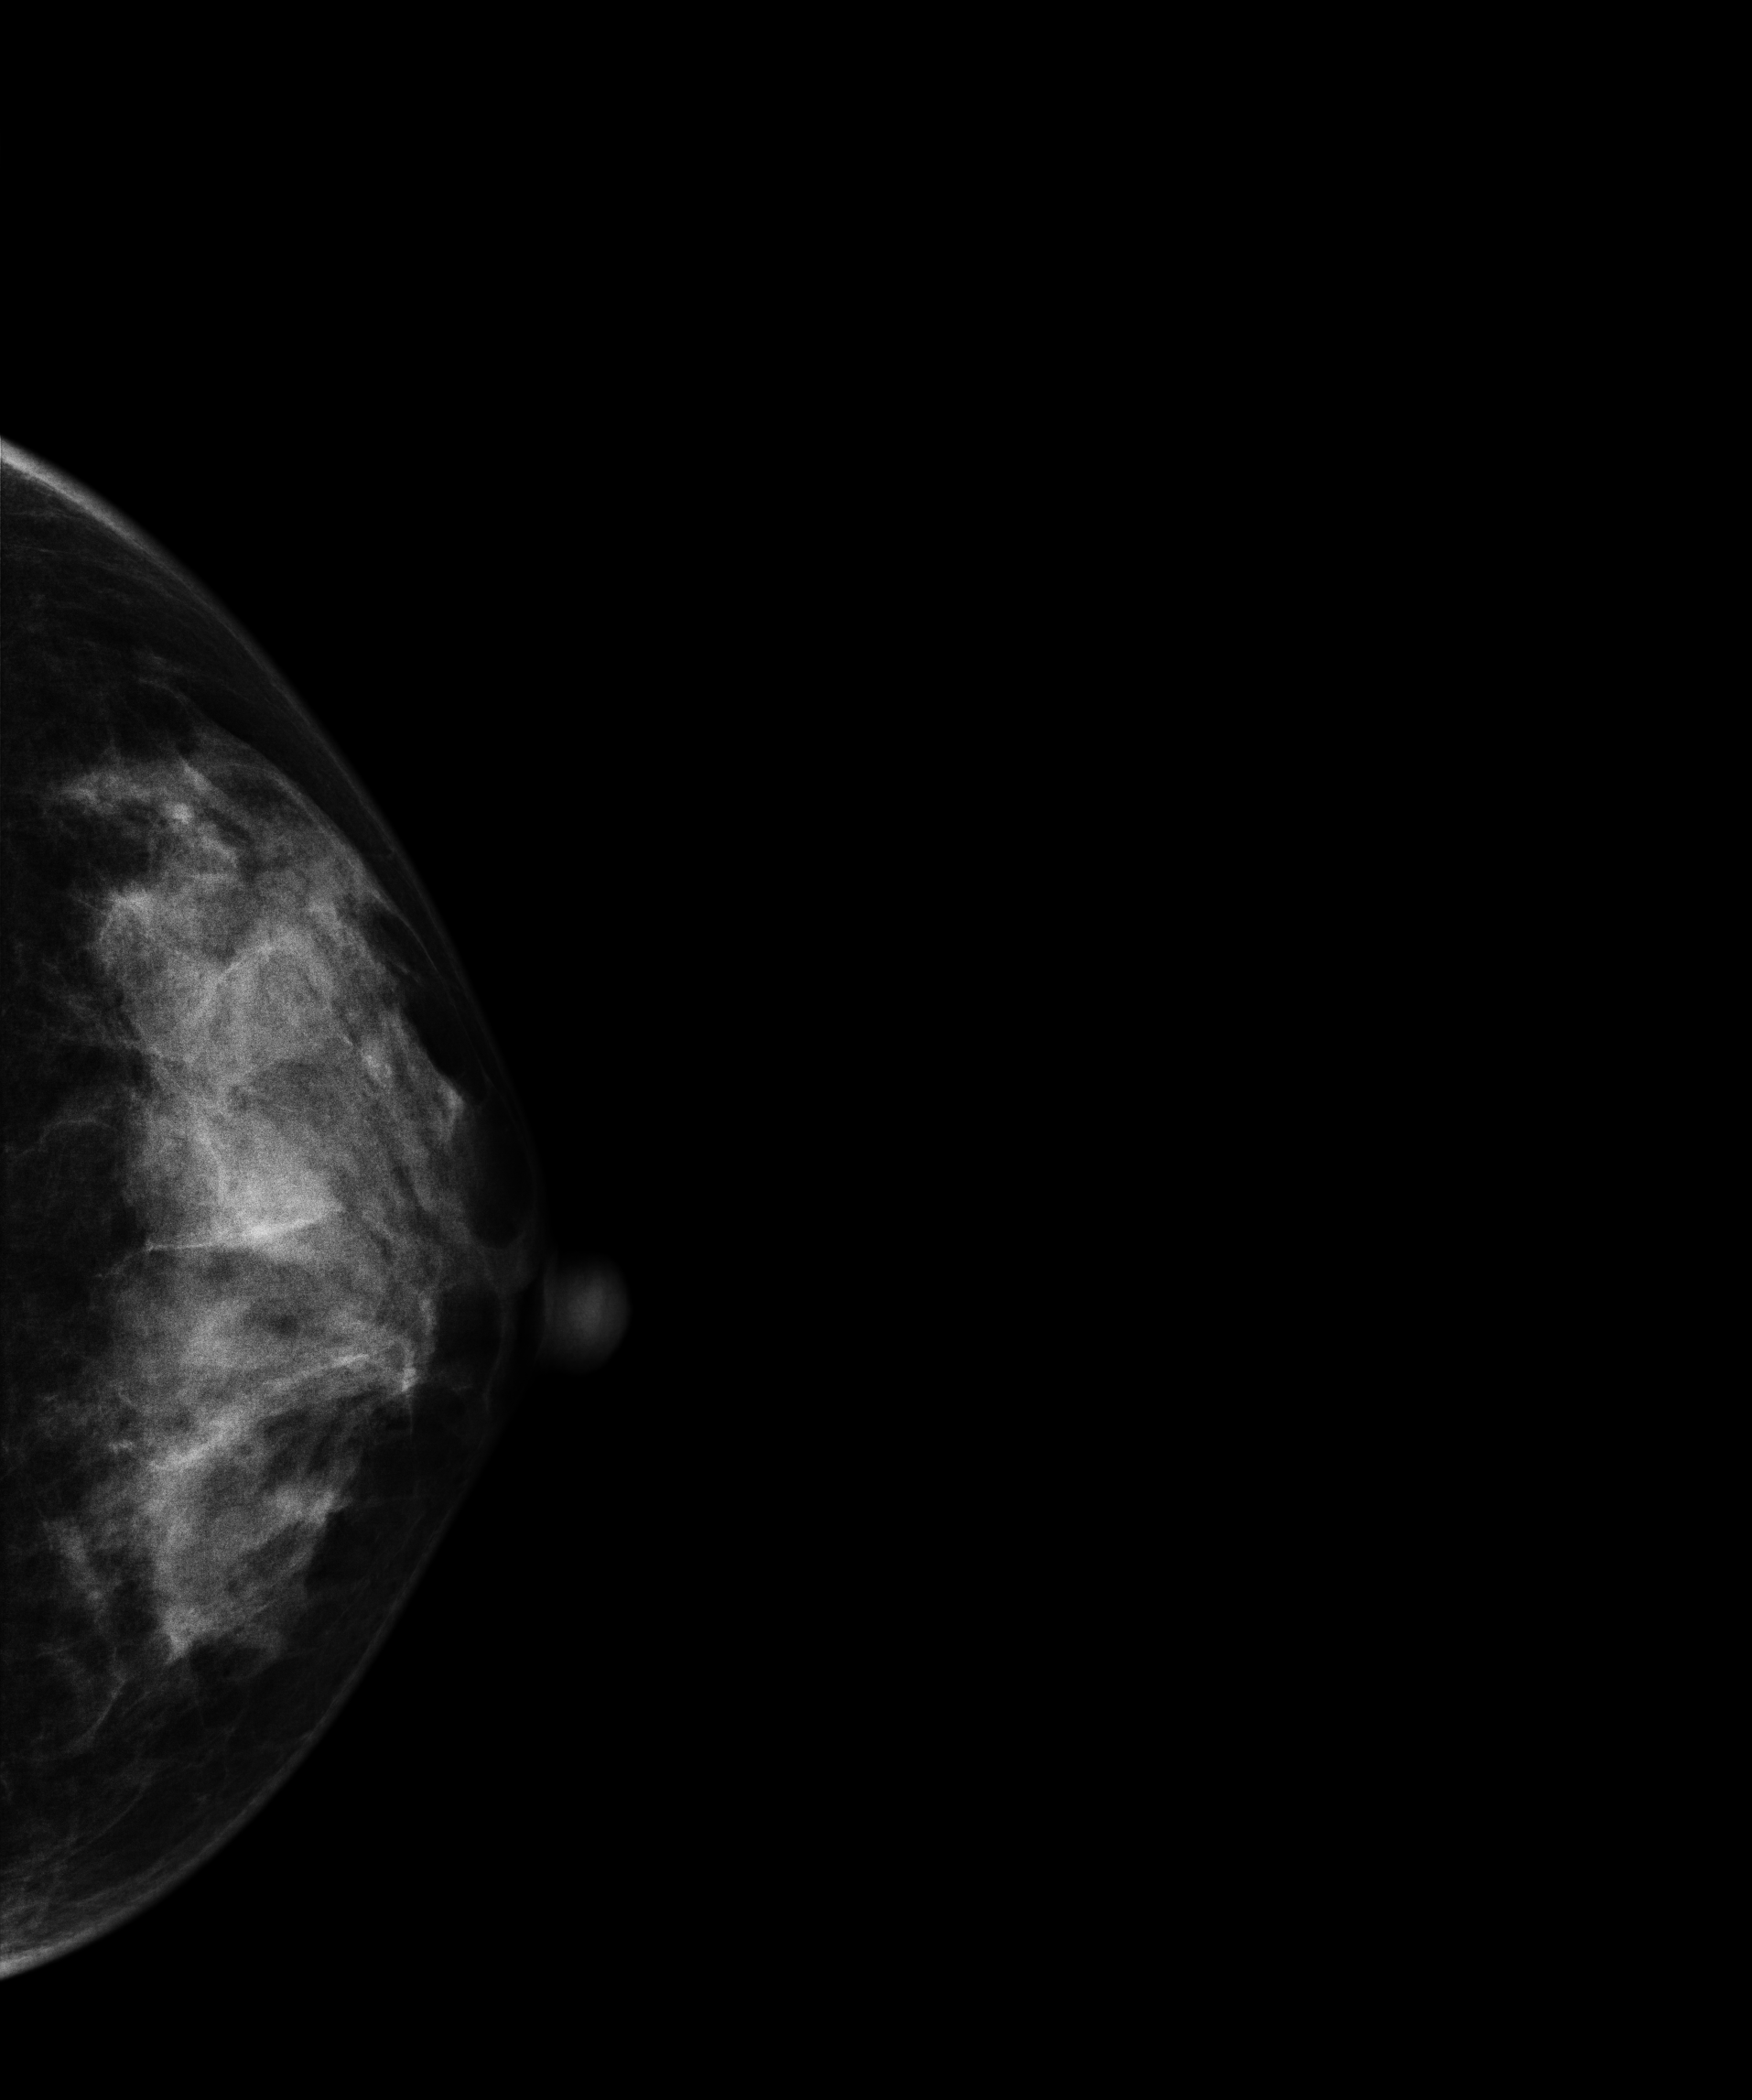
Left-breast mammogram, CC. 41 y/o patient.
Contralateral breast — no documented abnormality on this side.